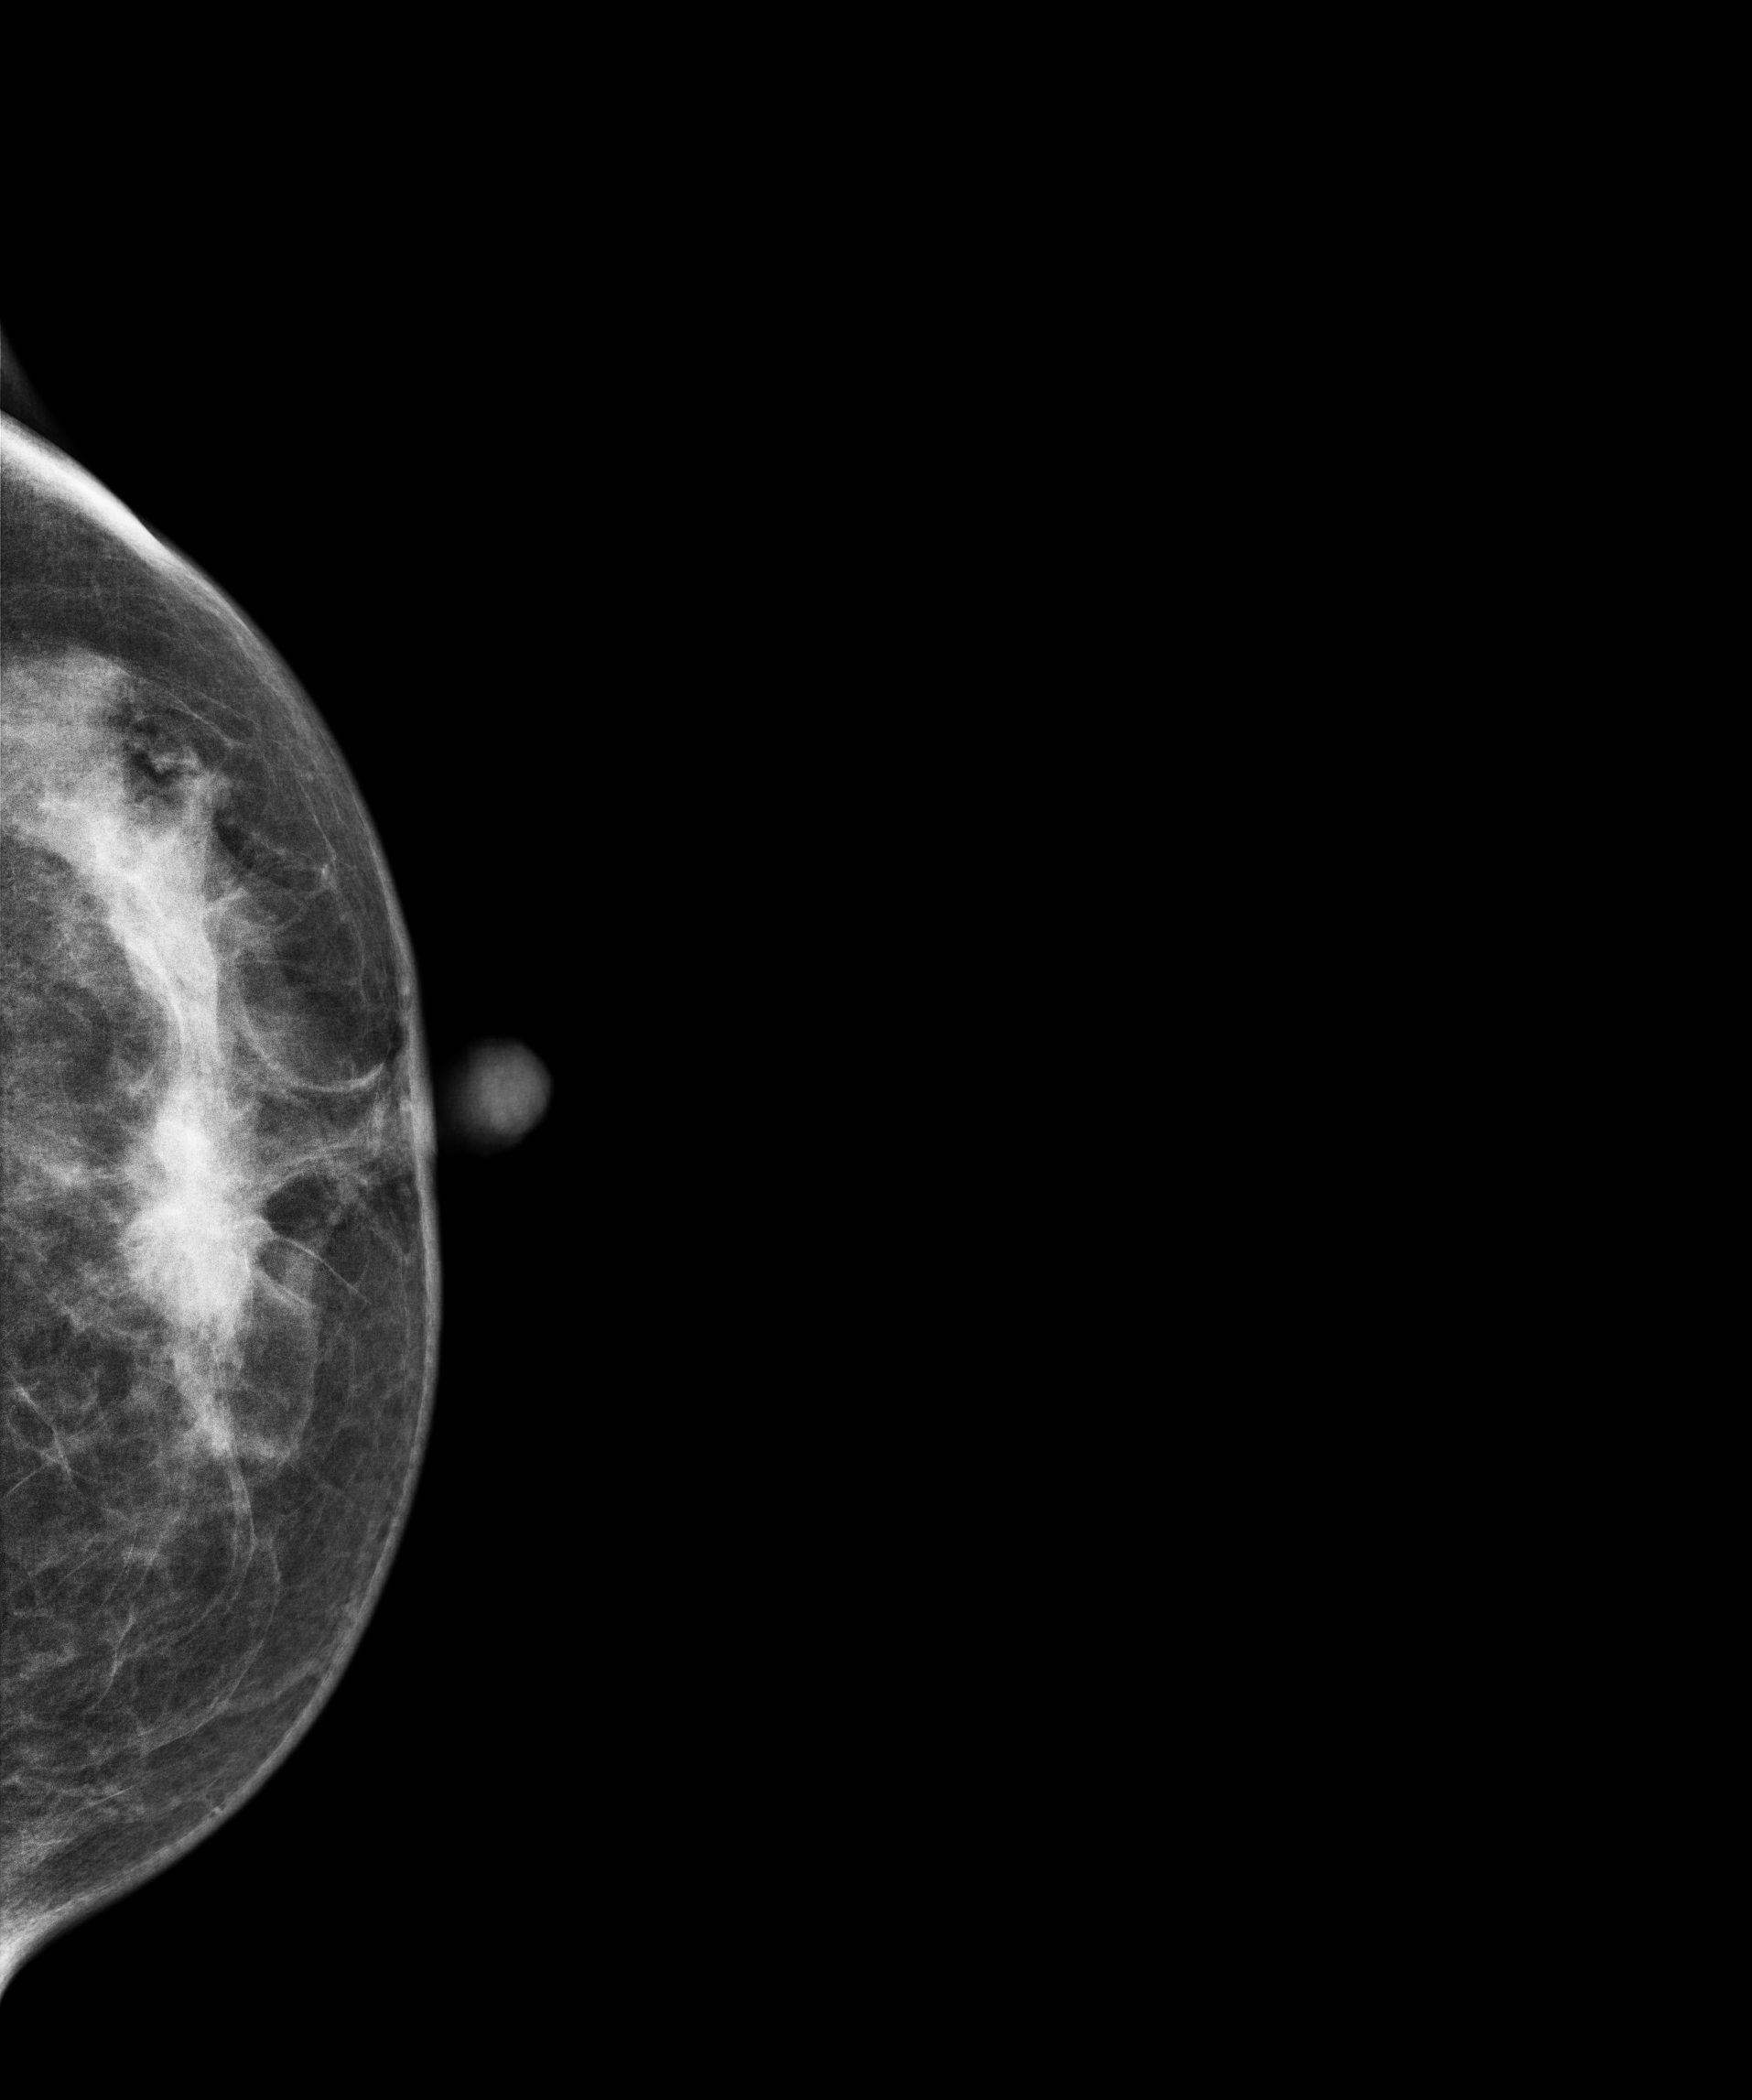
Left-breast mammogram, CC. Patient age 43.
This breast has a mass, histologically confirmed malignant. Molecular subtype: luminal B.